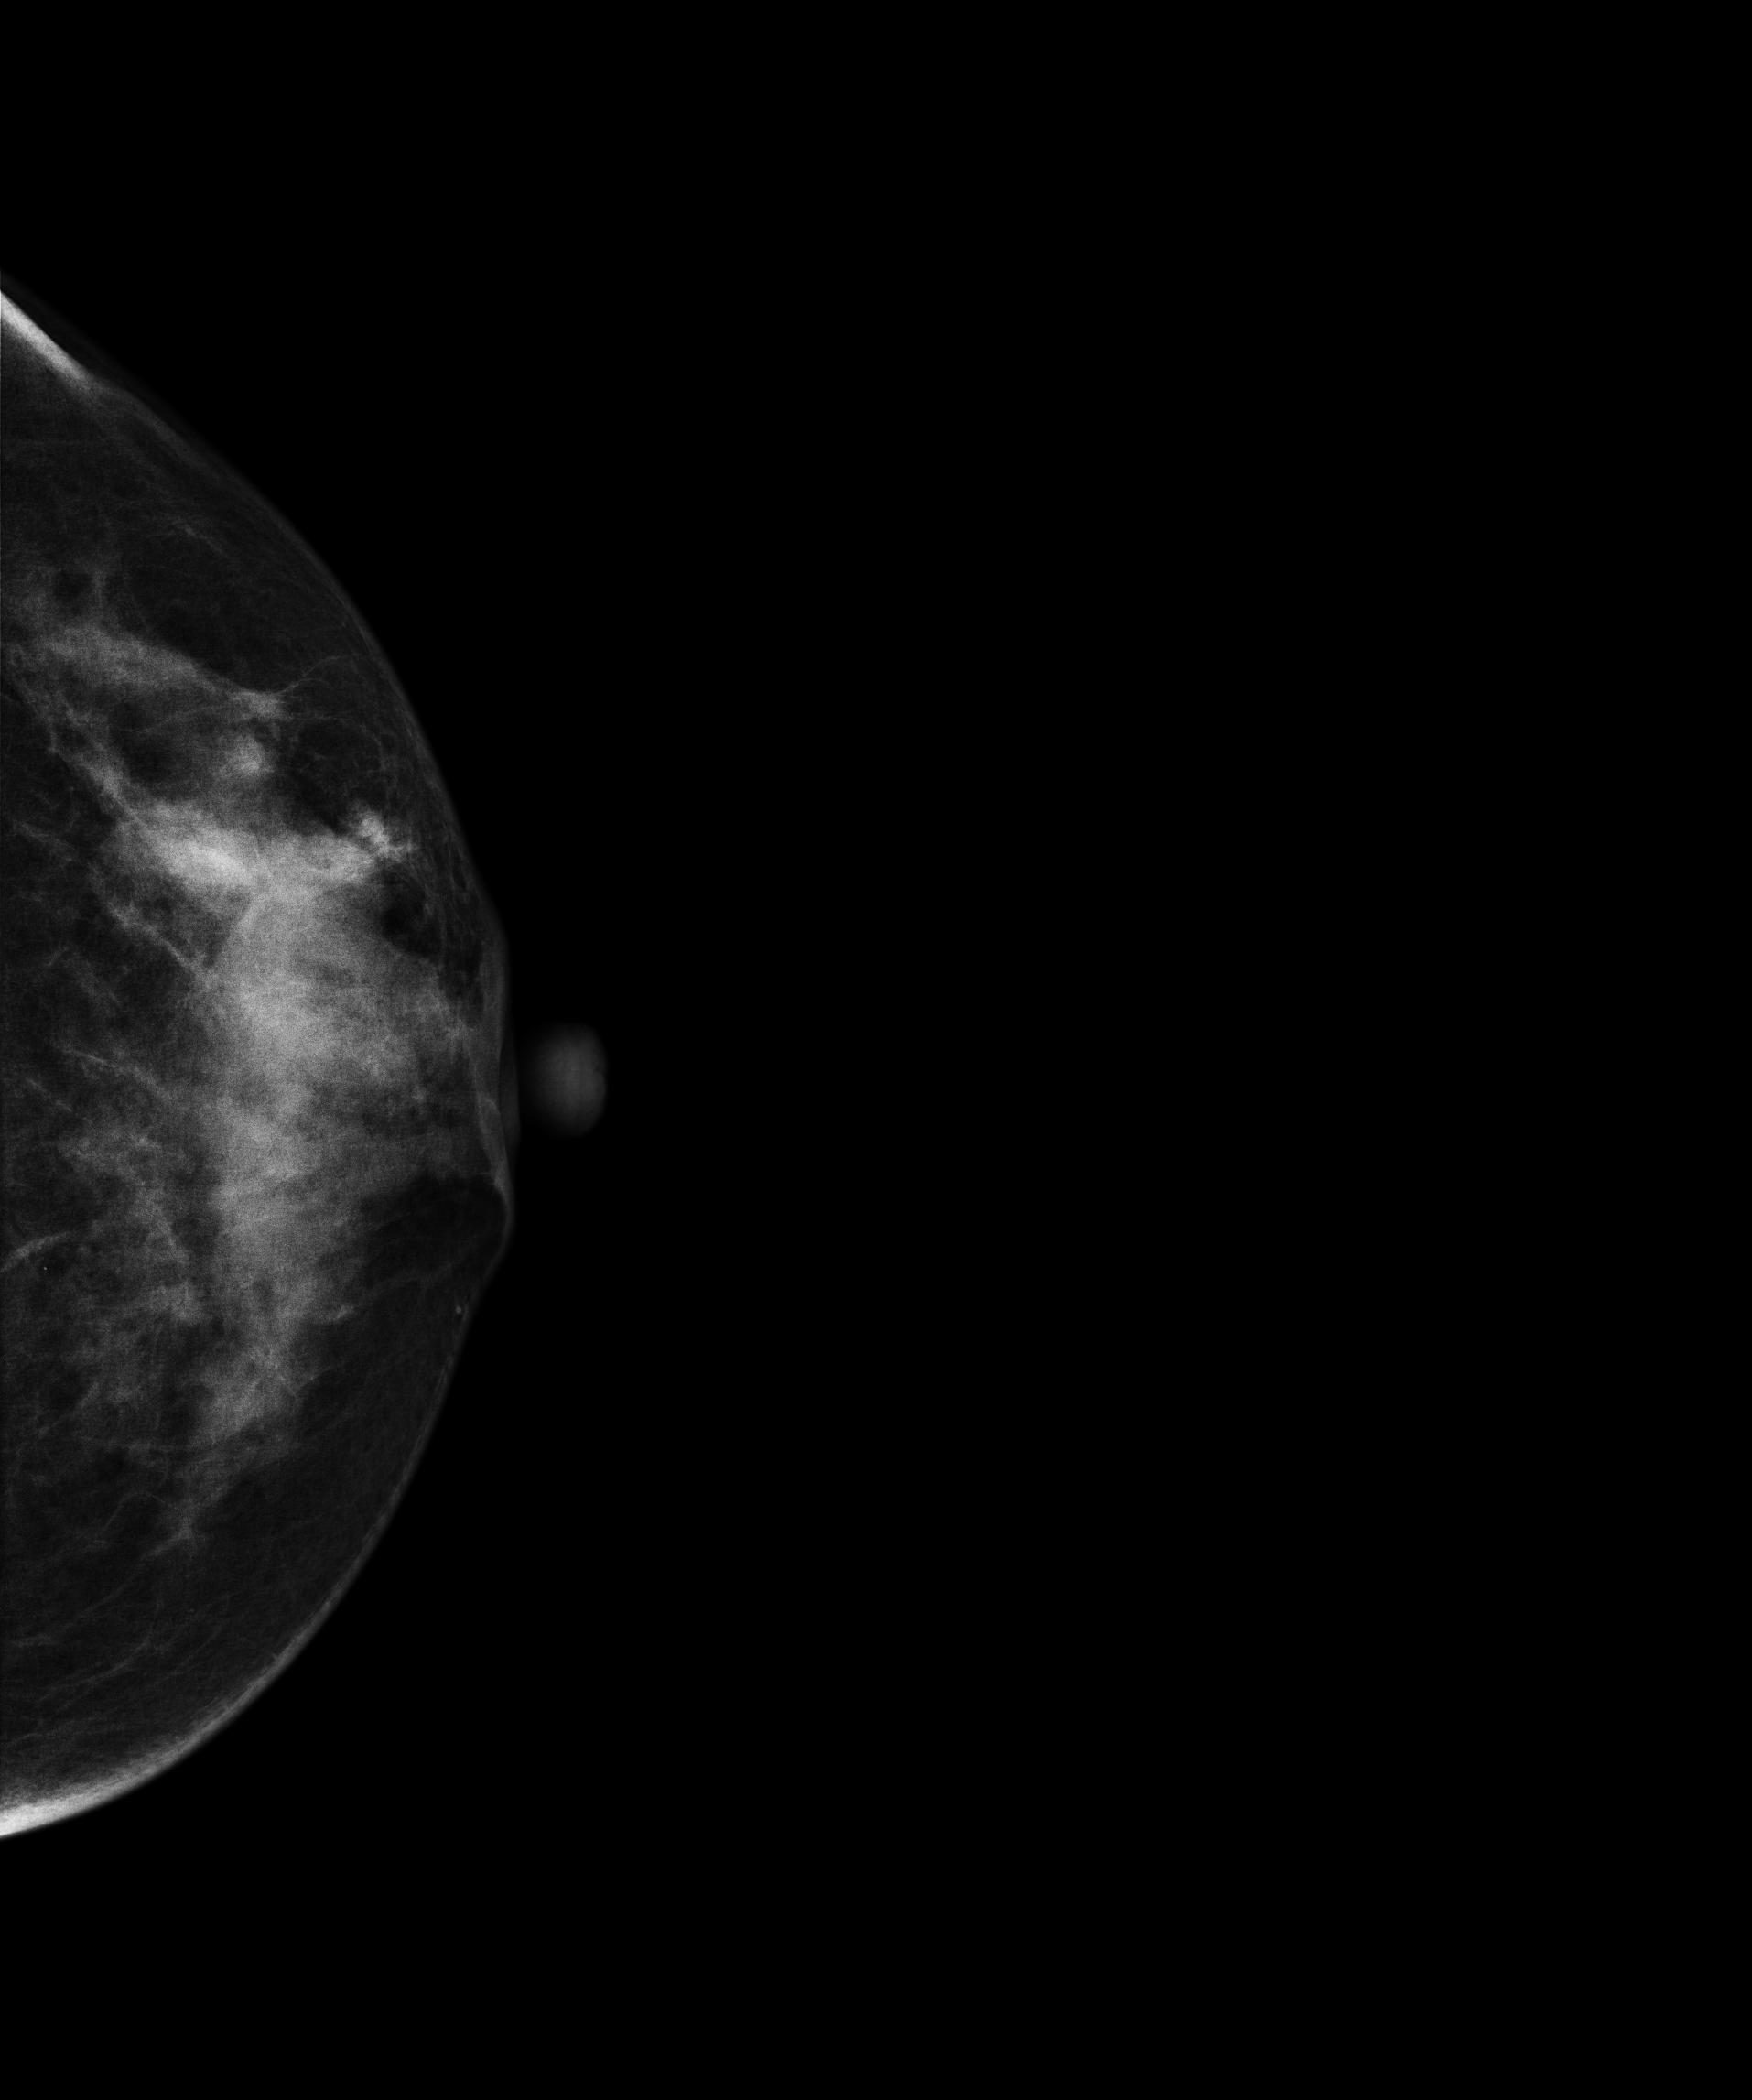
Mammogram — left cranio-caudal. 49-year-old patient.
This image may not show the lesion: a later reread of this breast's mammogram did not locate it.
This breast has a mass, histologically confirmed malignant. Molecular subtype: triple-negative.